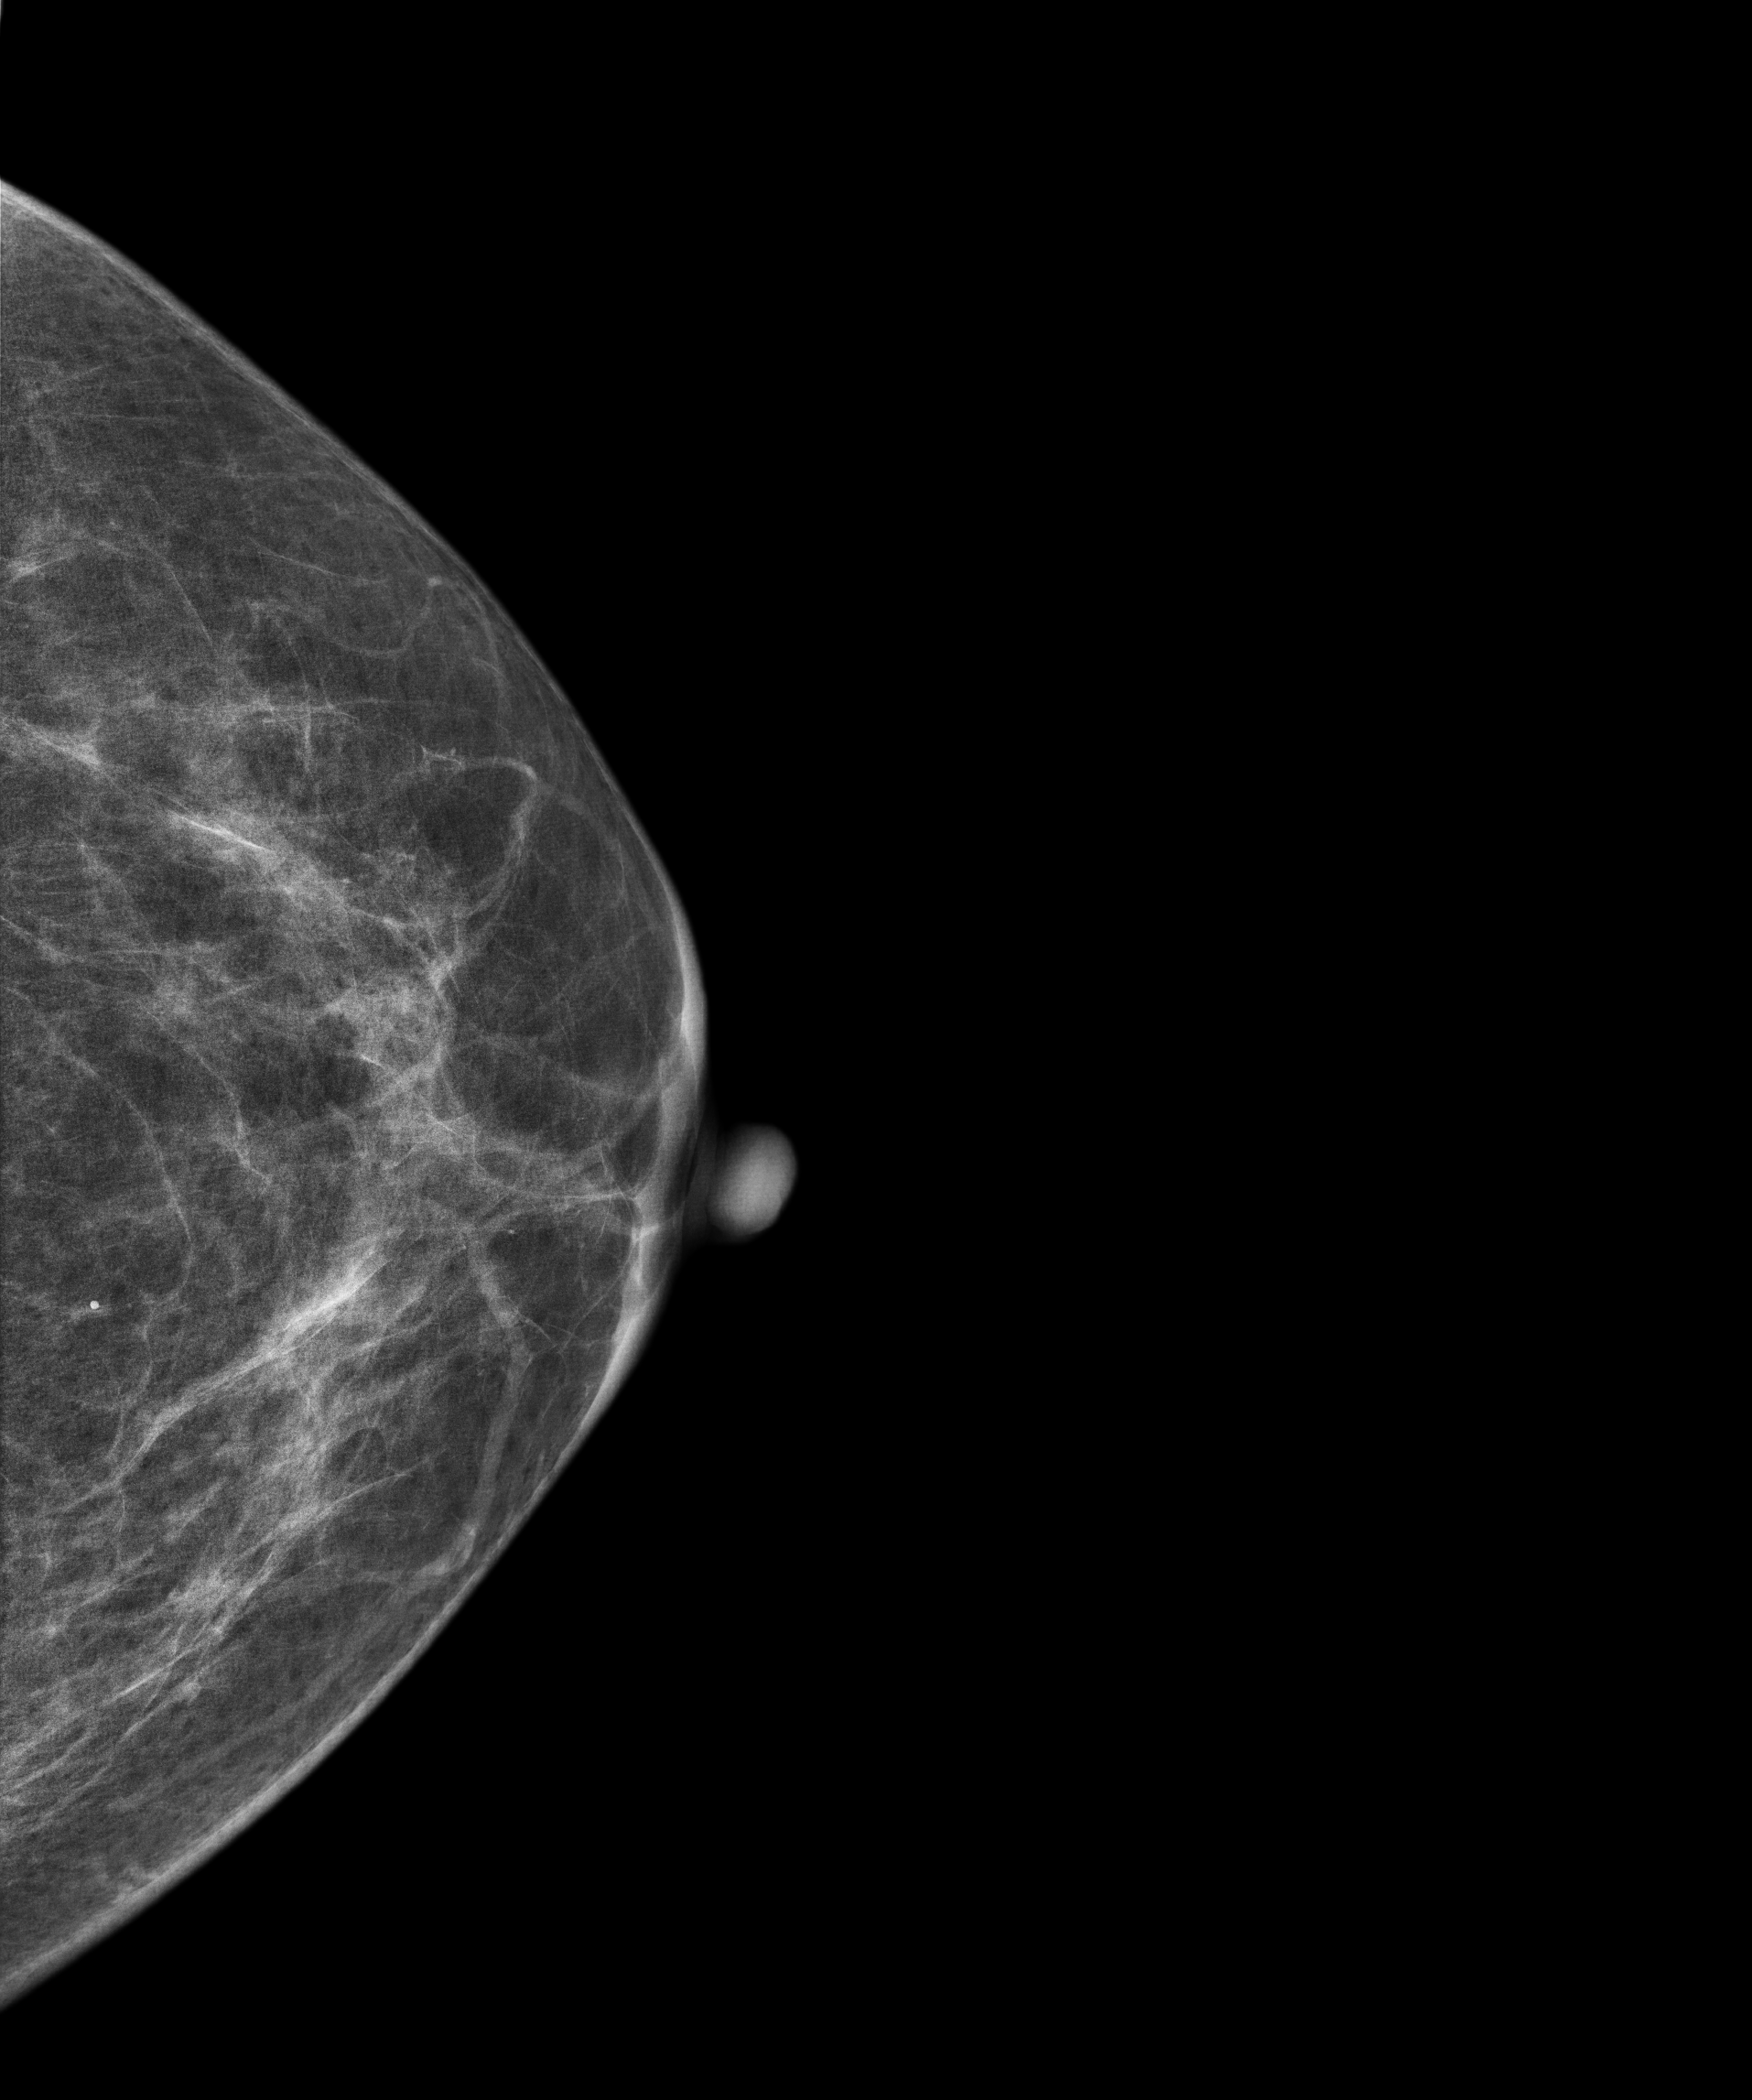
CC mammogram of the left breast. Patient age 51.
Contralateral breast — no documented abnormality on this side.